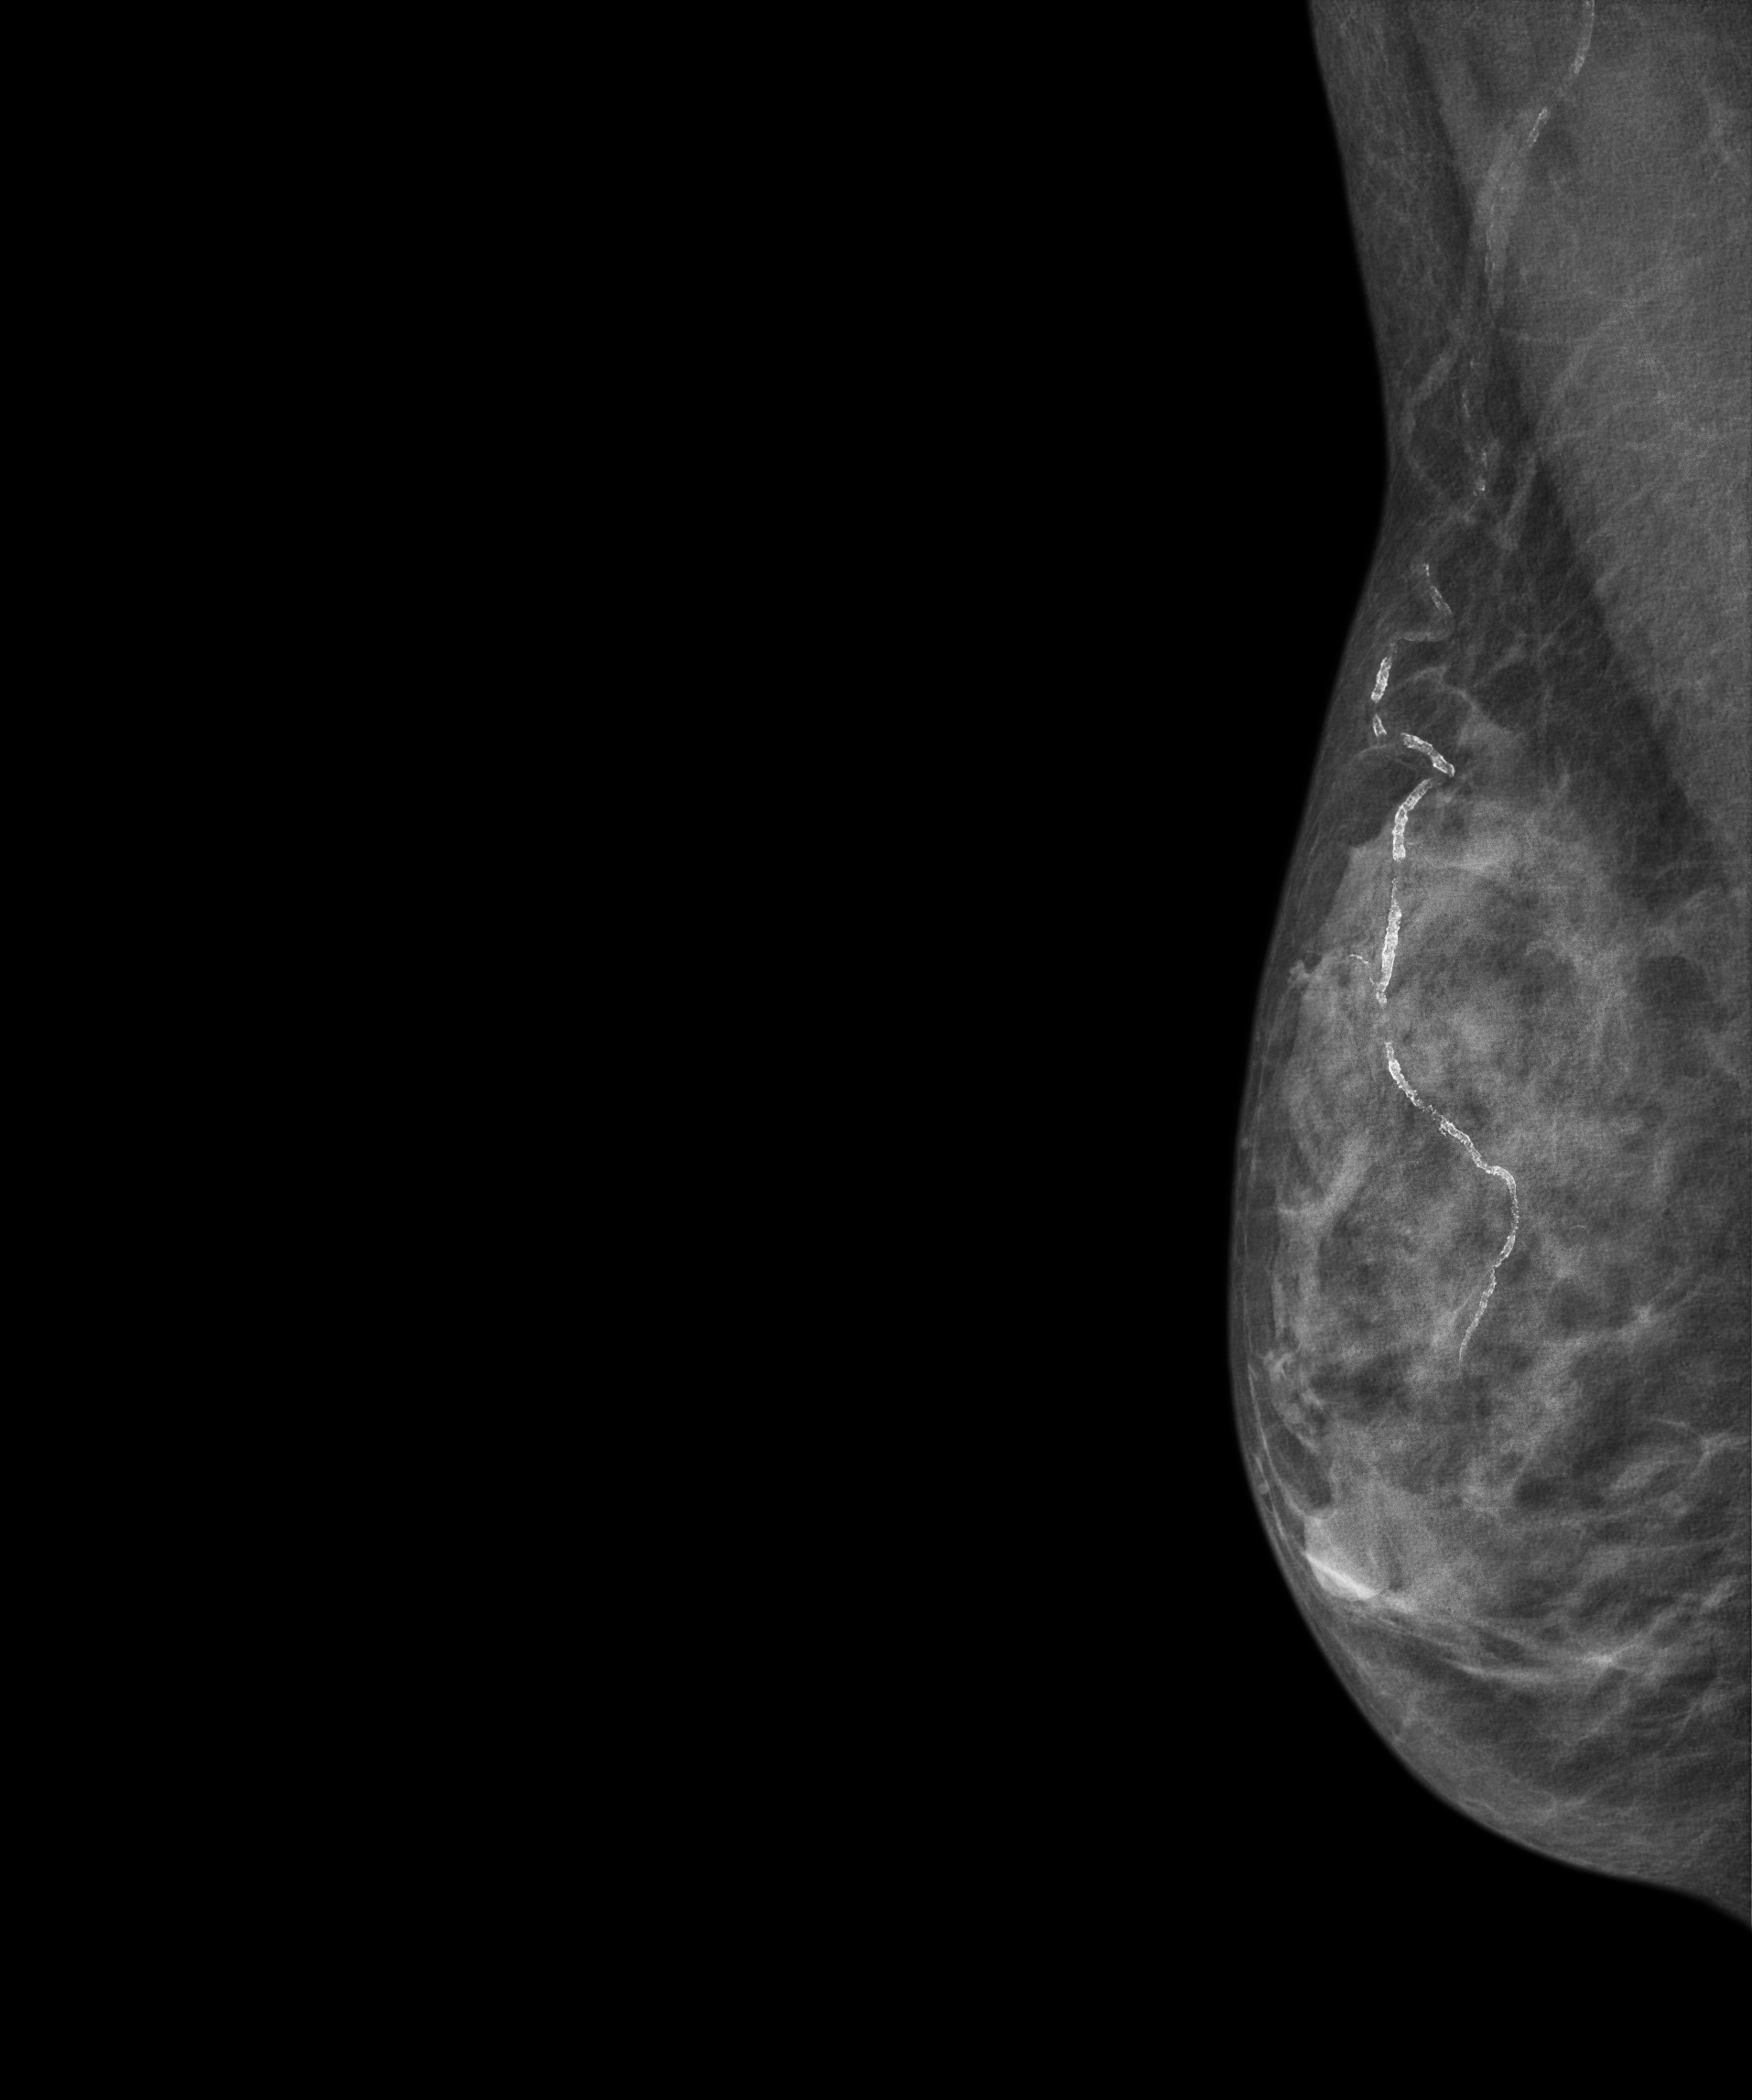
Mammogram, right breast, MLO view. Patient age 64.
Contralateral breast — no documented abnormality on this side.